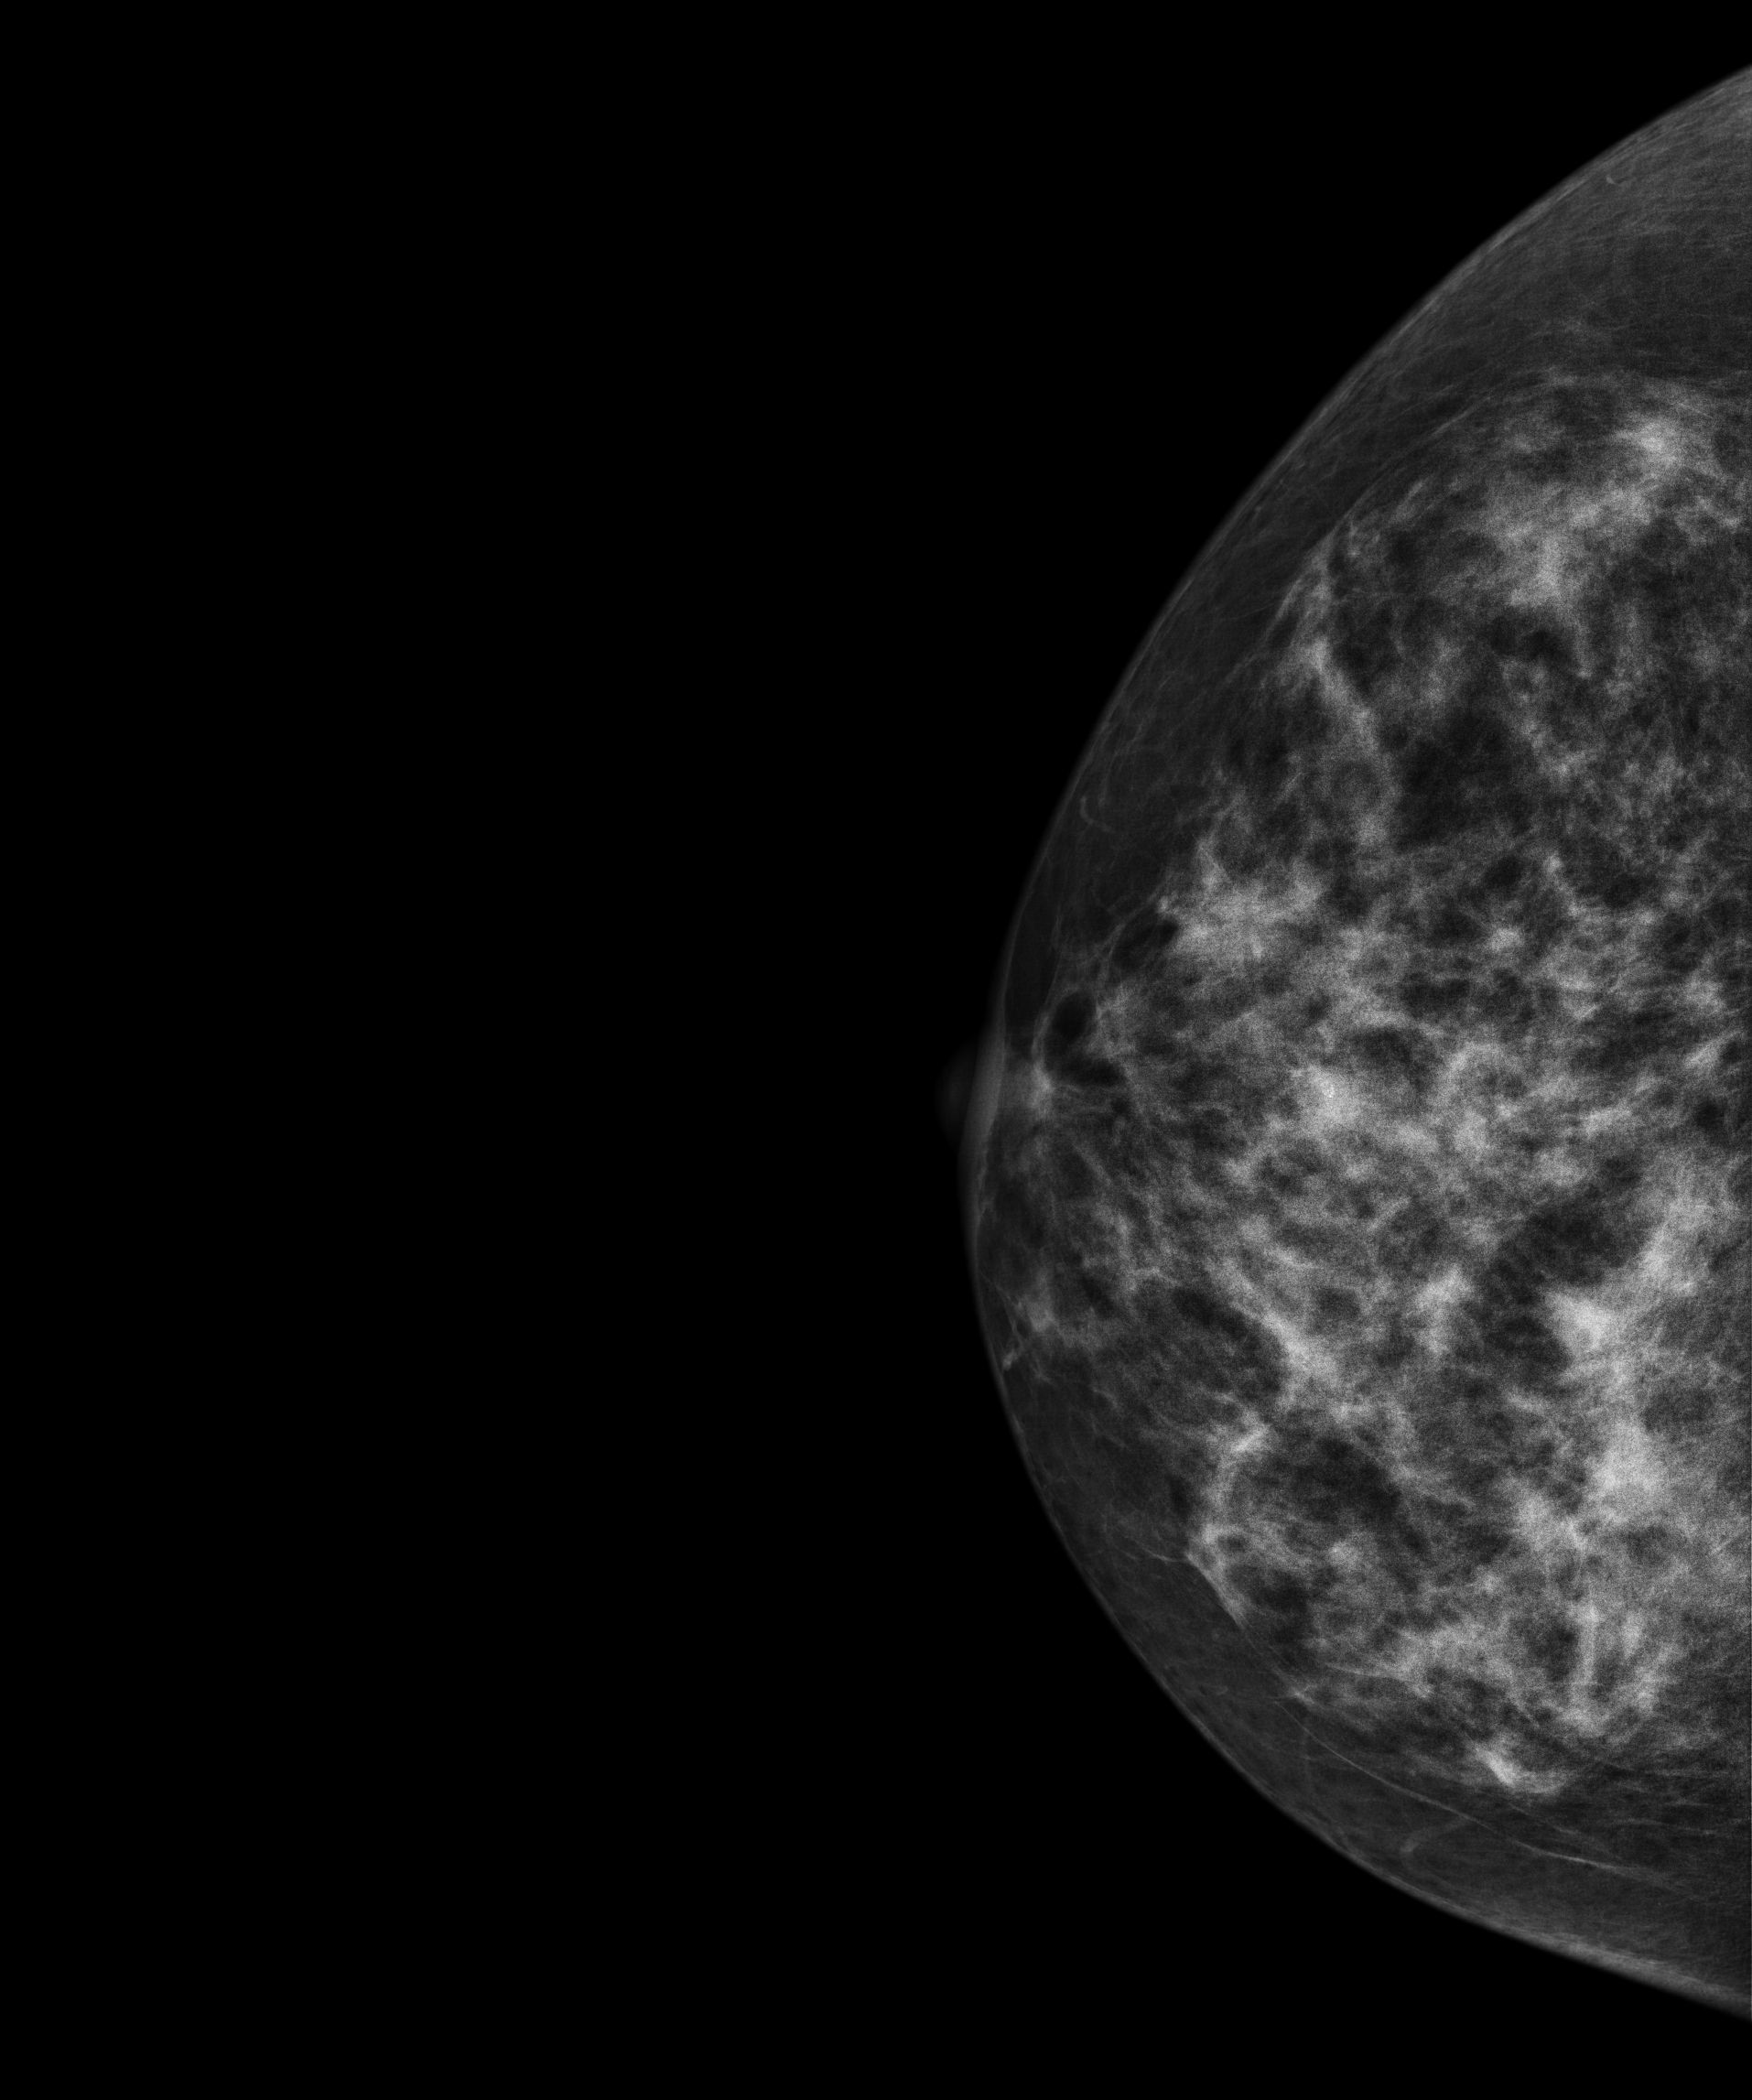
Right-breast mammogram, CC. Patient age 55.
Contralateral breast — no documented abnormality on this side.